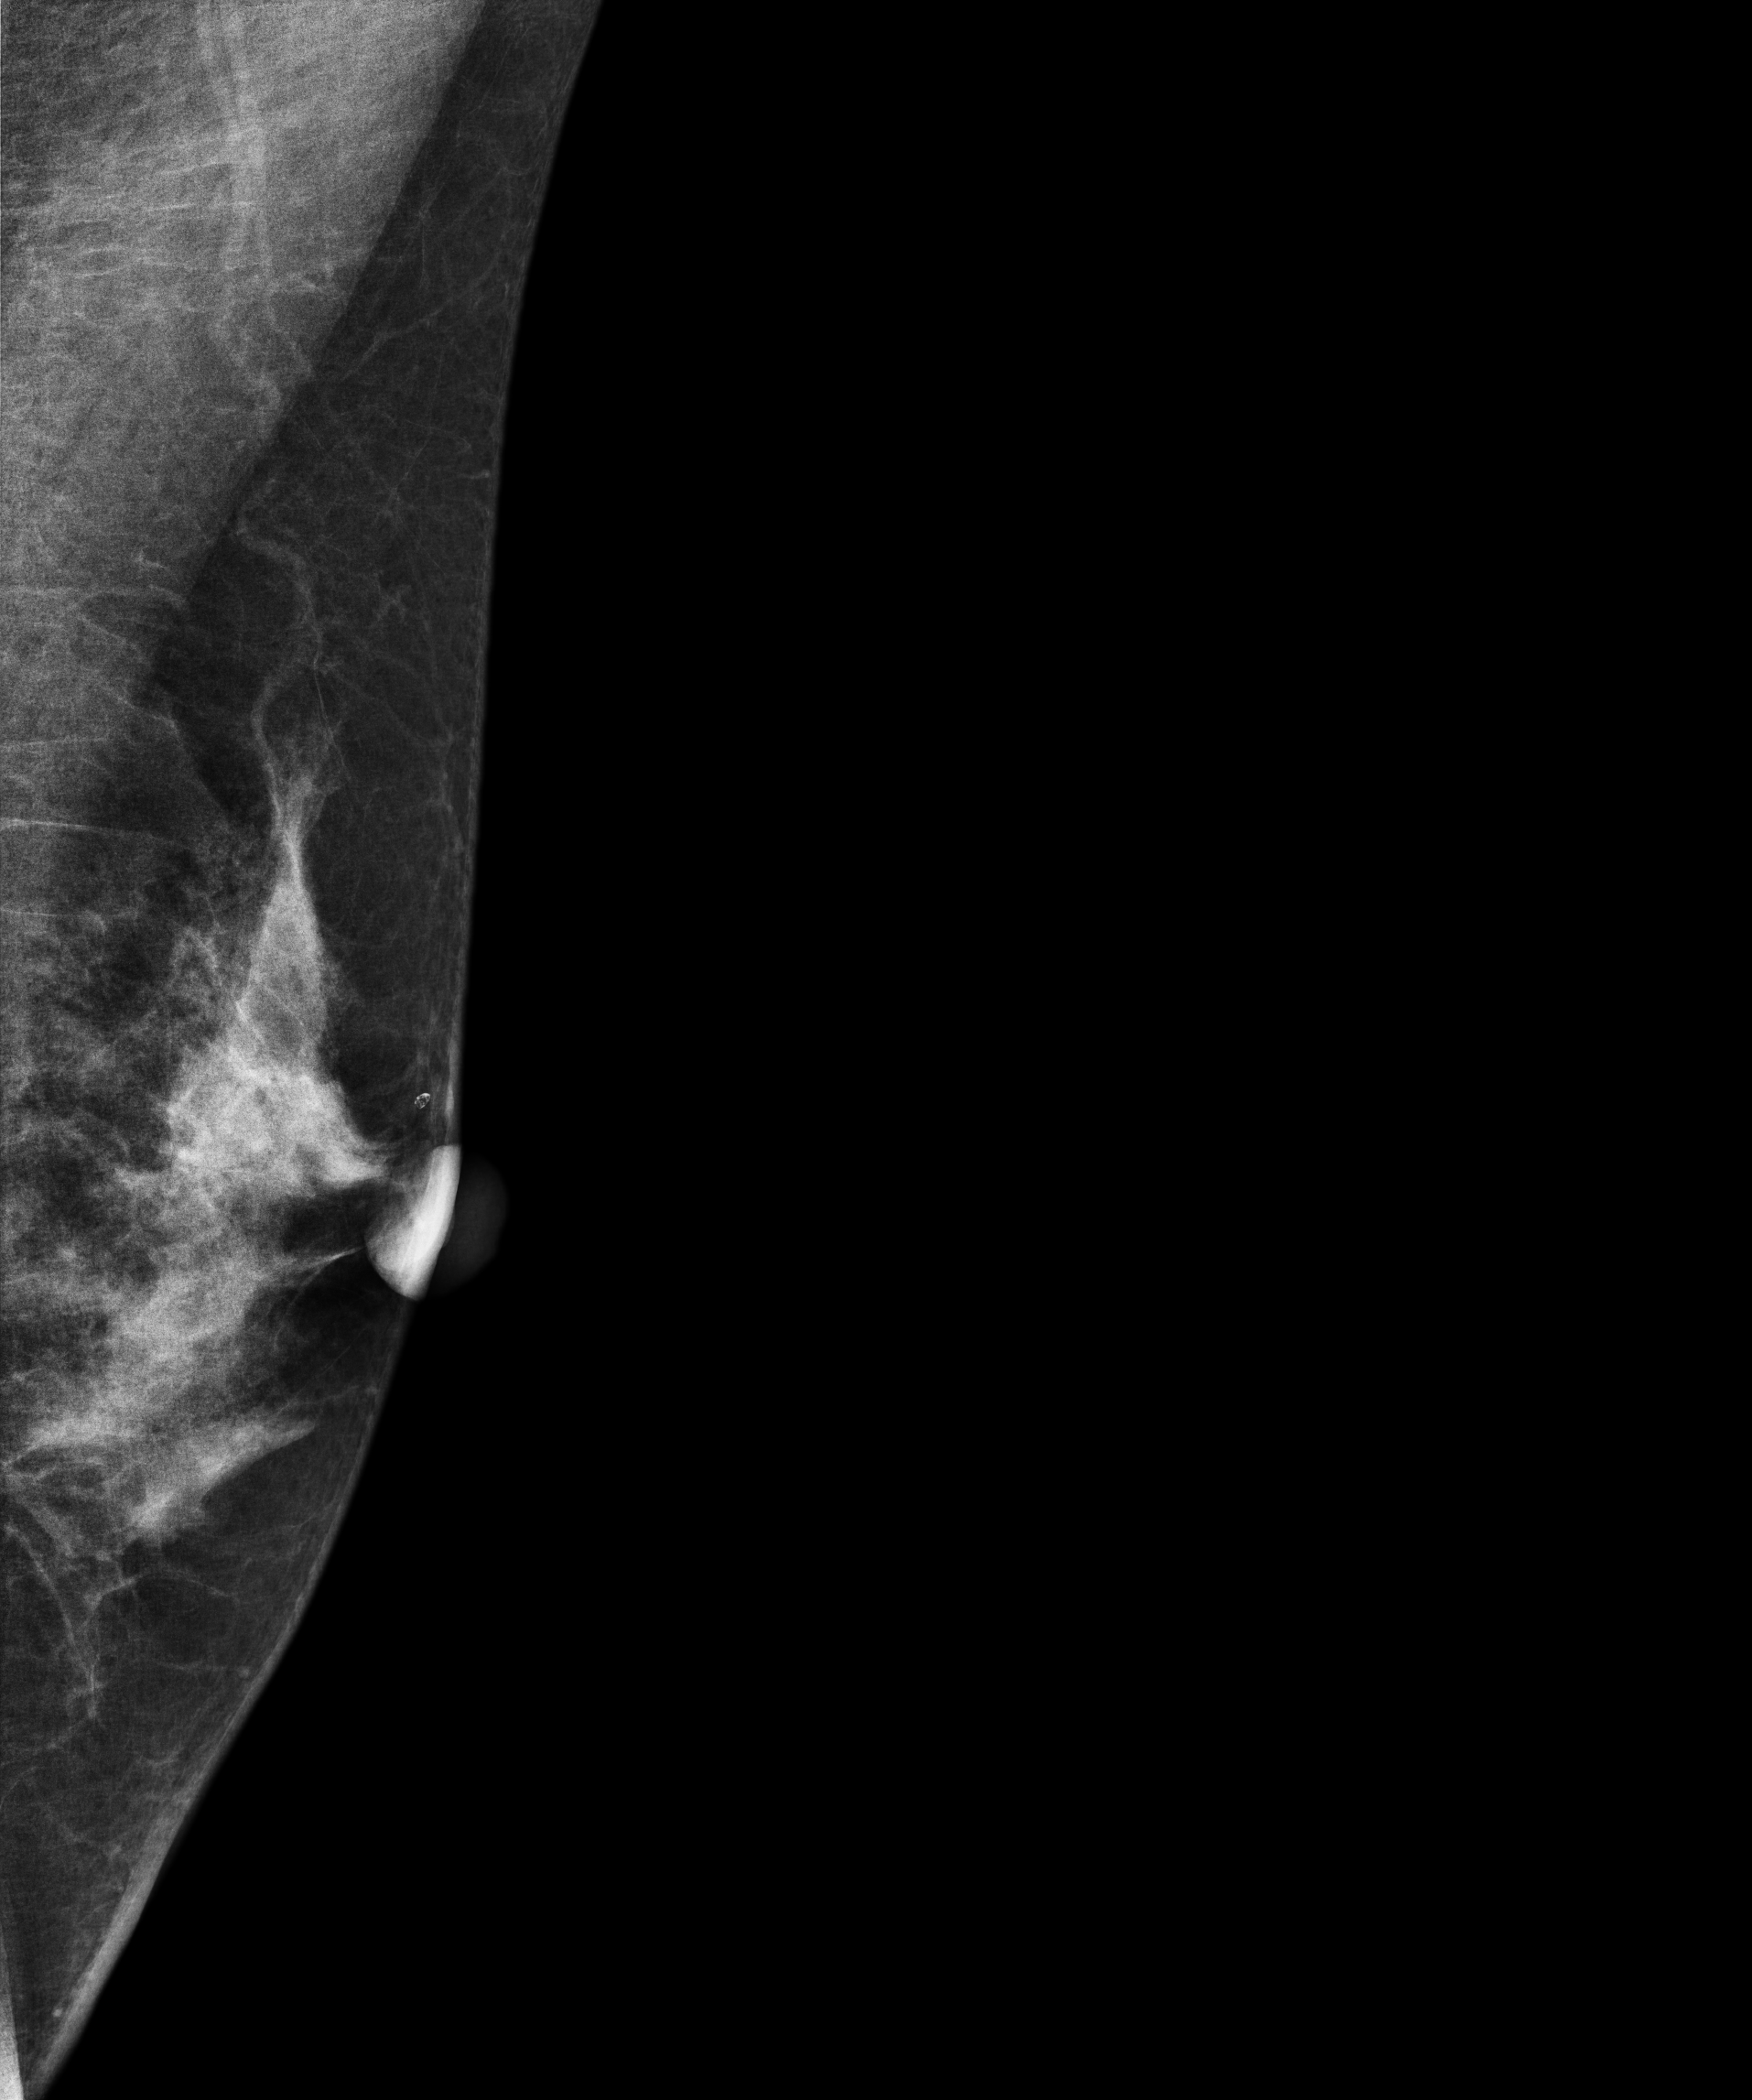
Mammogram, left breast, medio-lateral oblique view. 46 y/o patient.
This breast has a mass, biopsy-confirmed malignant.